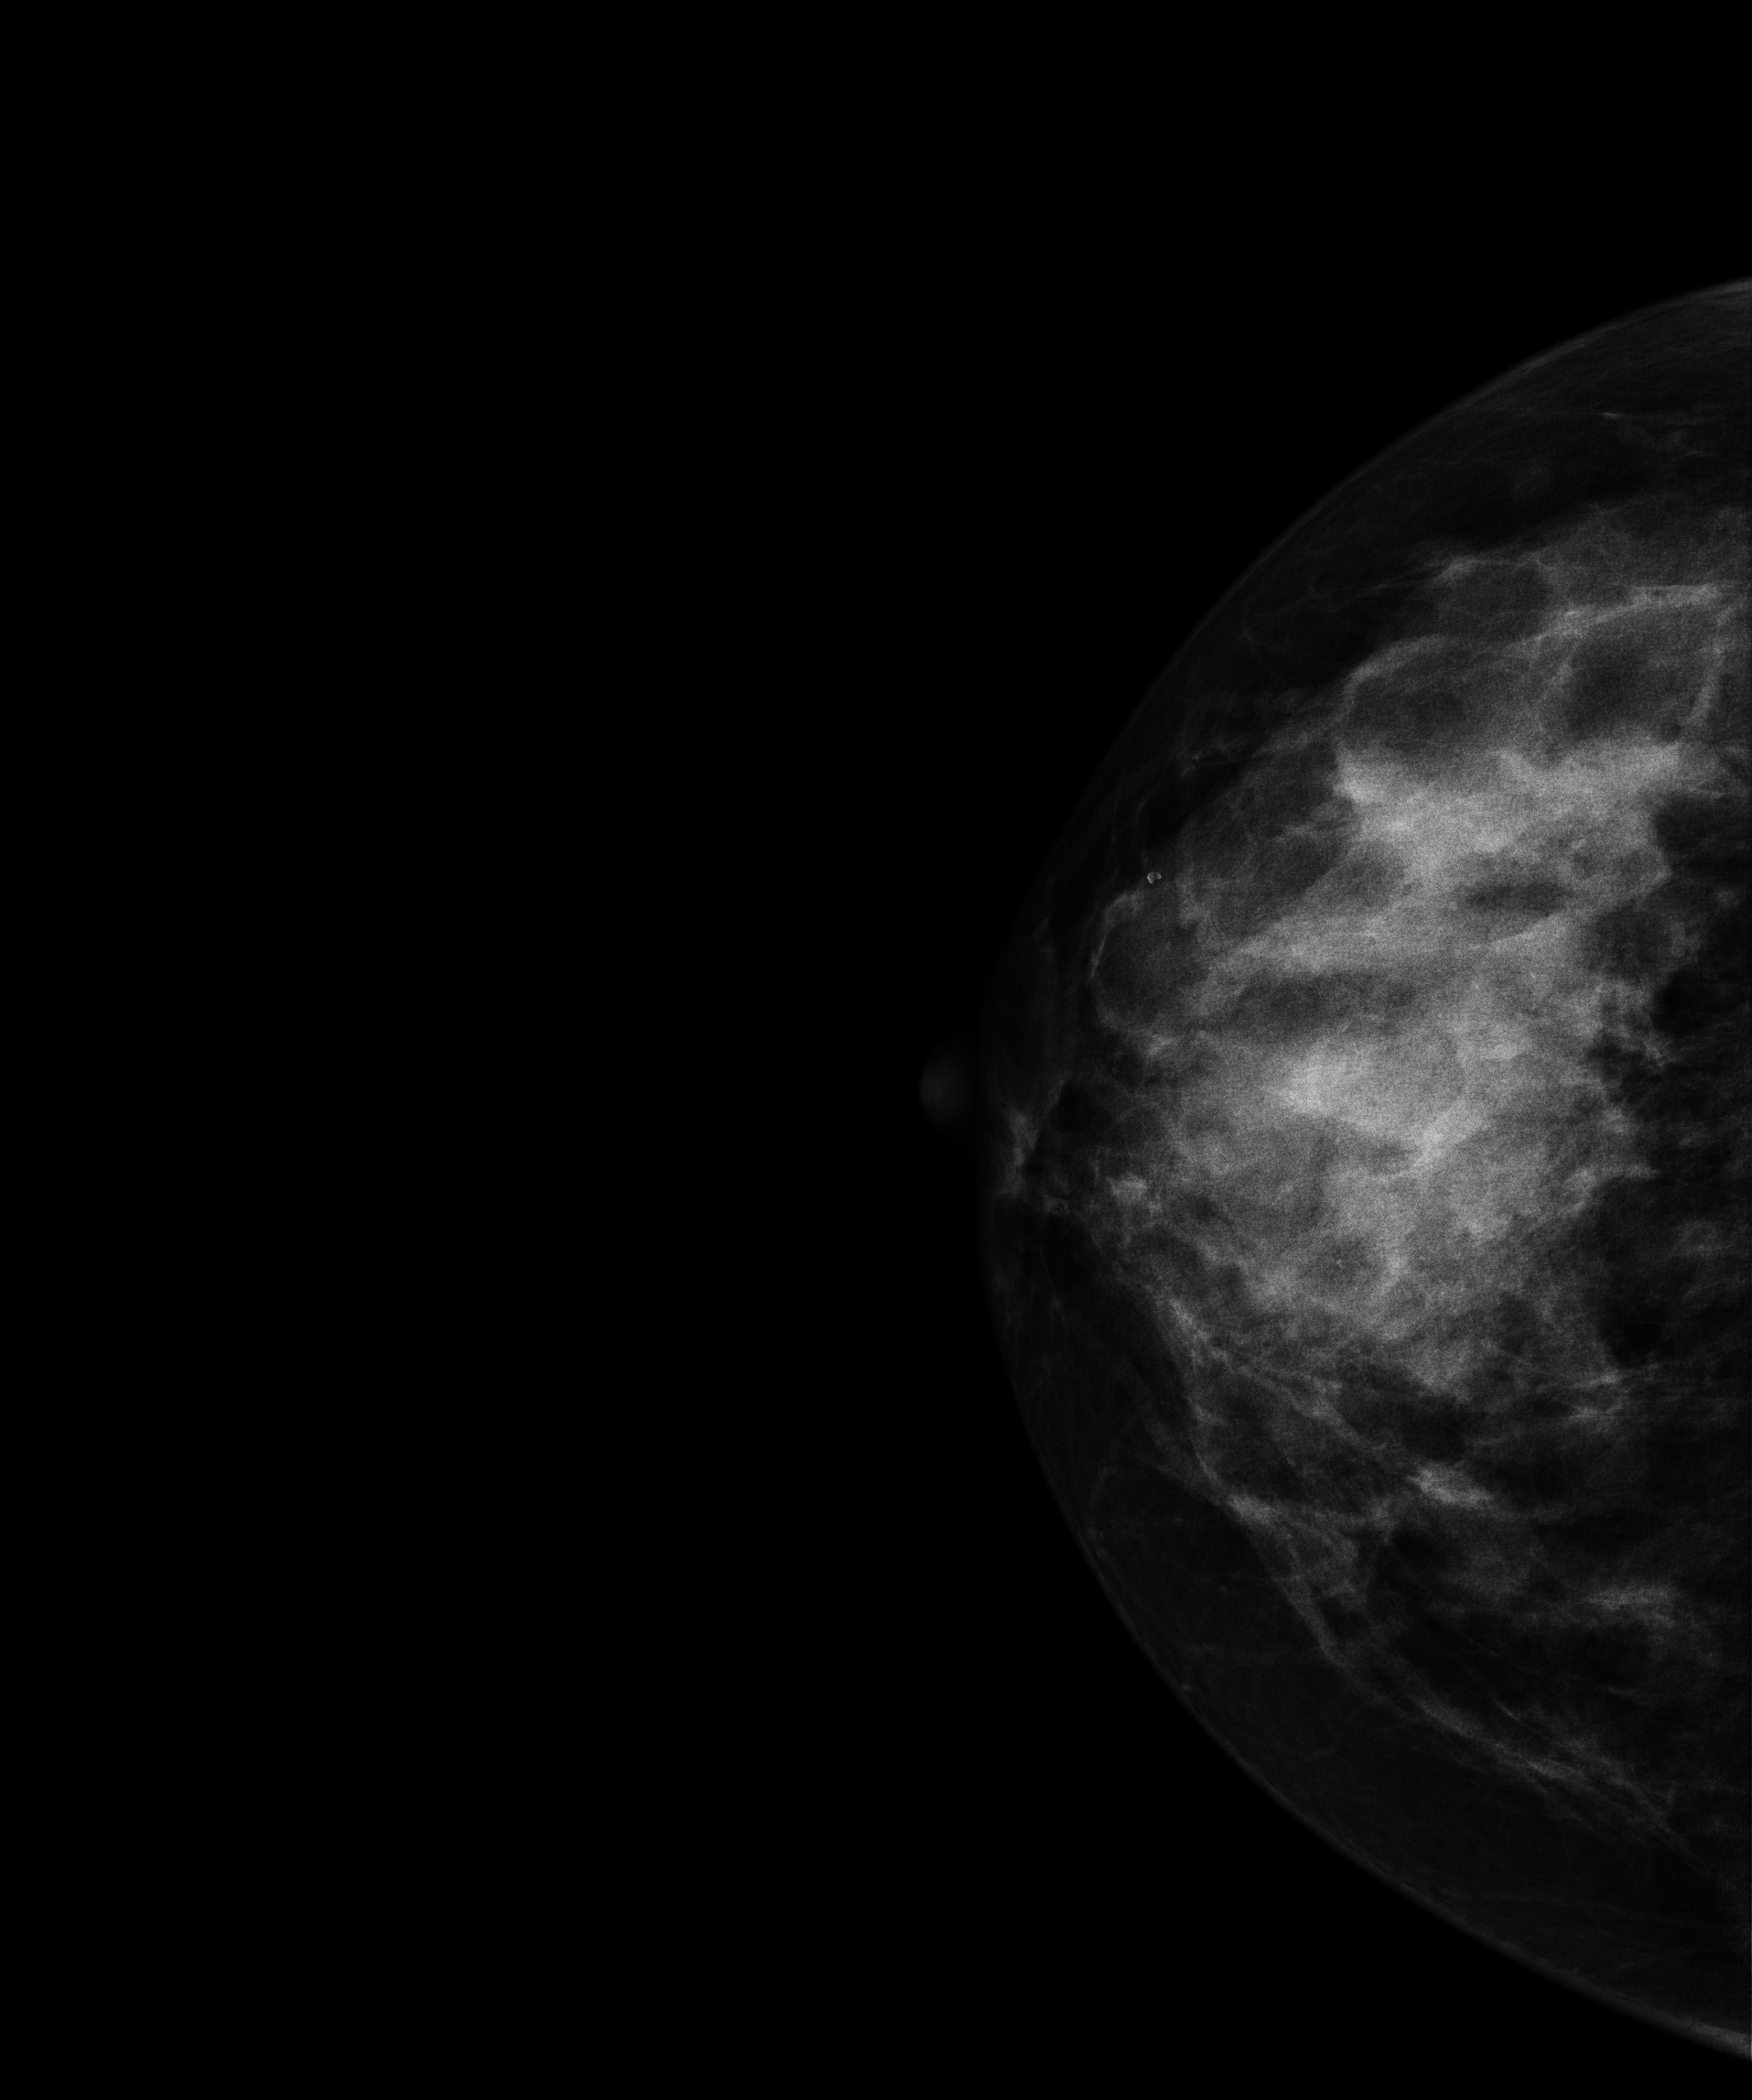
CC mammogram of the right breast. Patient age 42.
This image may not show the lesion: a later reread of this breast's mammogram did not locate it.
This breast has a mass, biopsy-confirmed malignant.